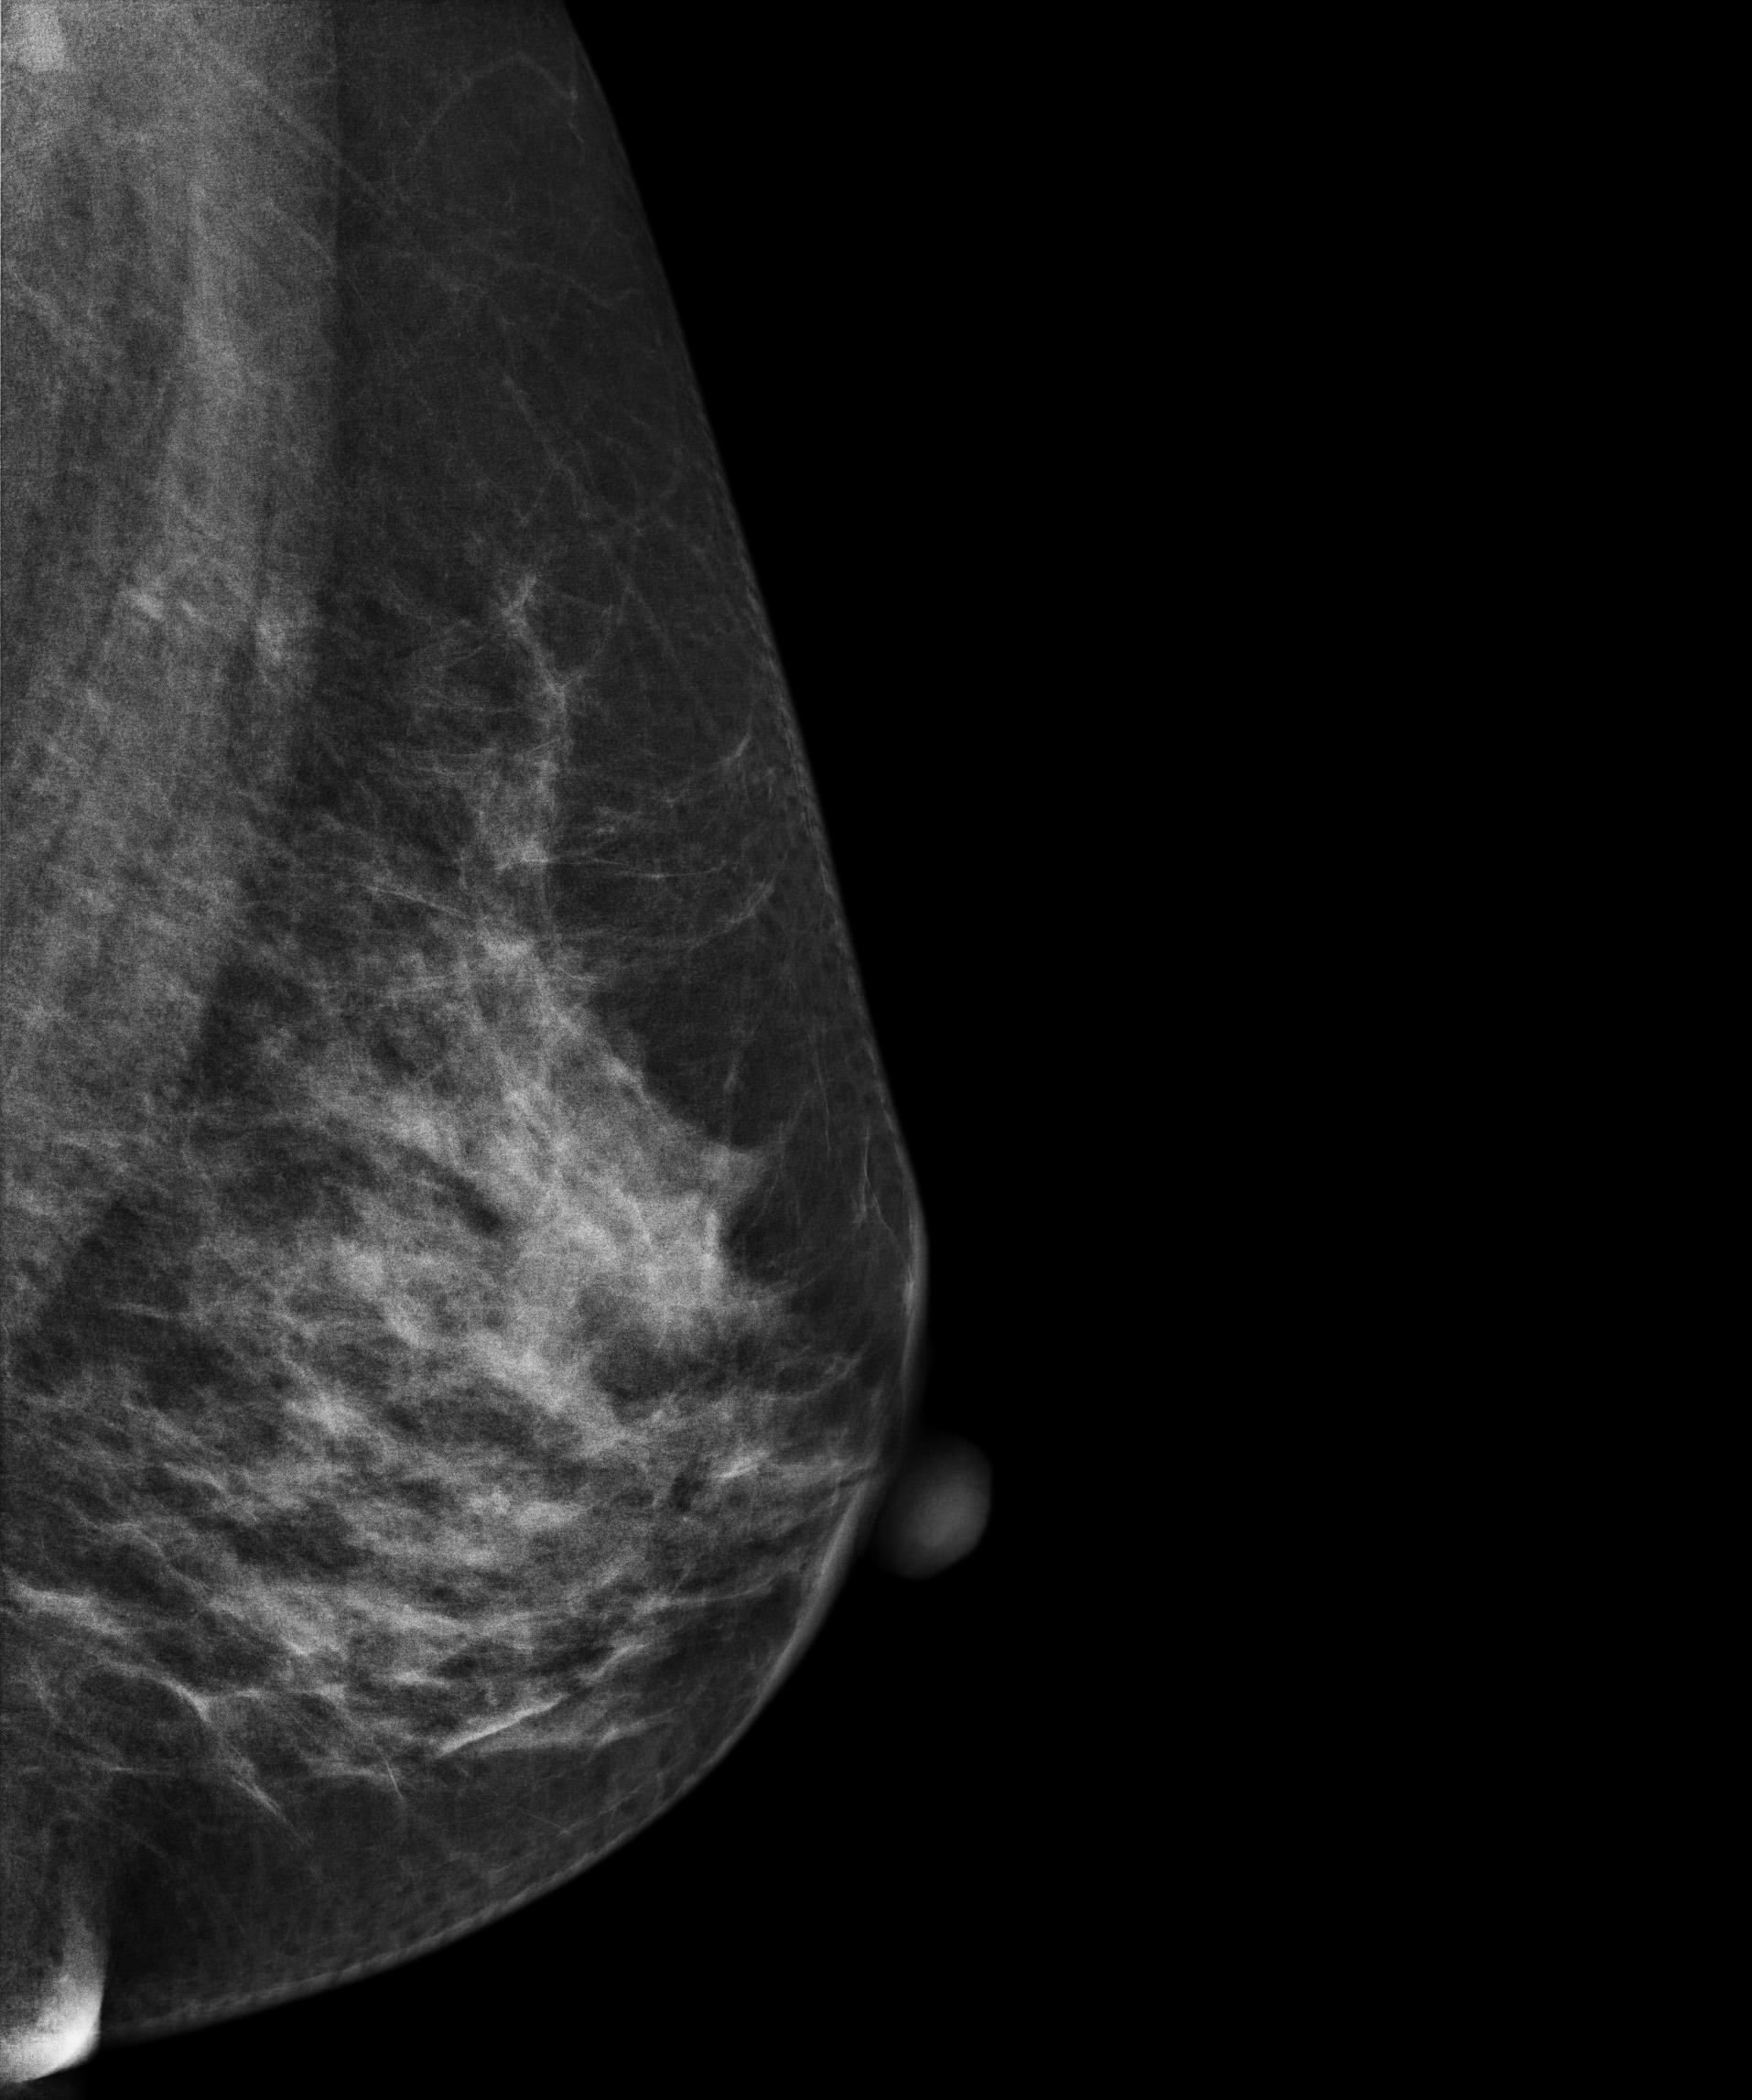
Mammogram — left MLO. 50-year-old patient.
Contralateral breast — no documented abnormality on this side.